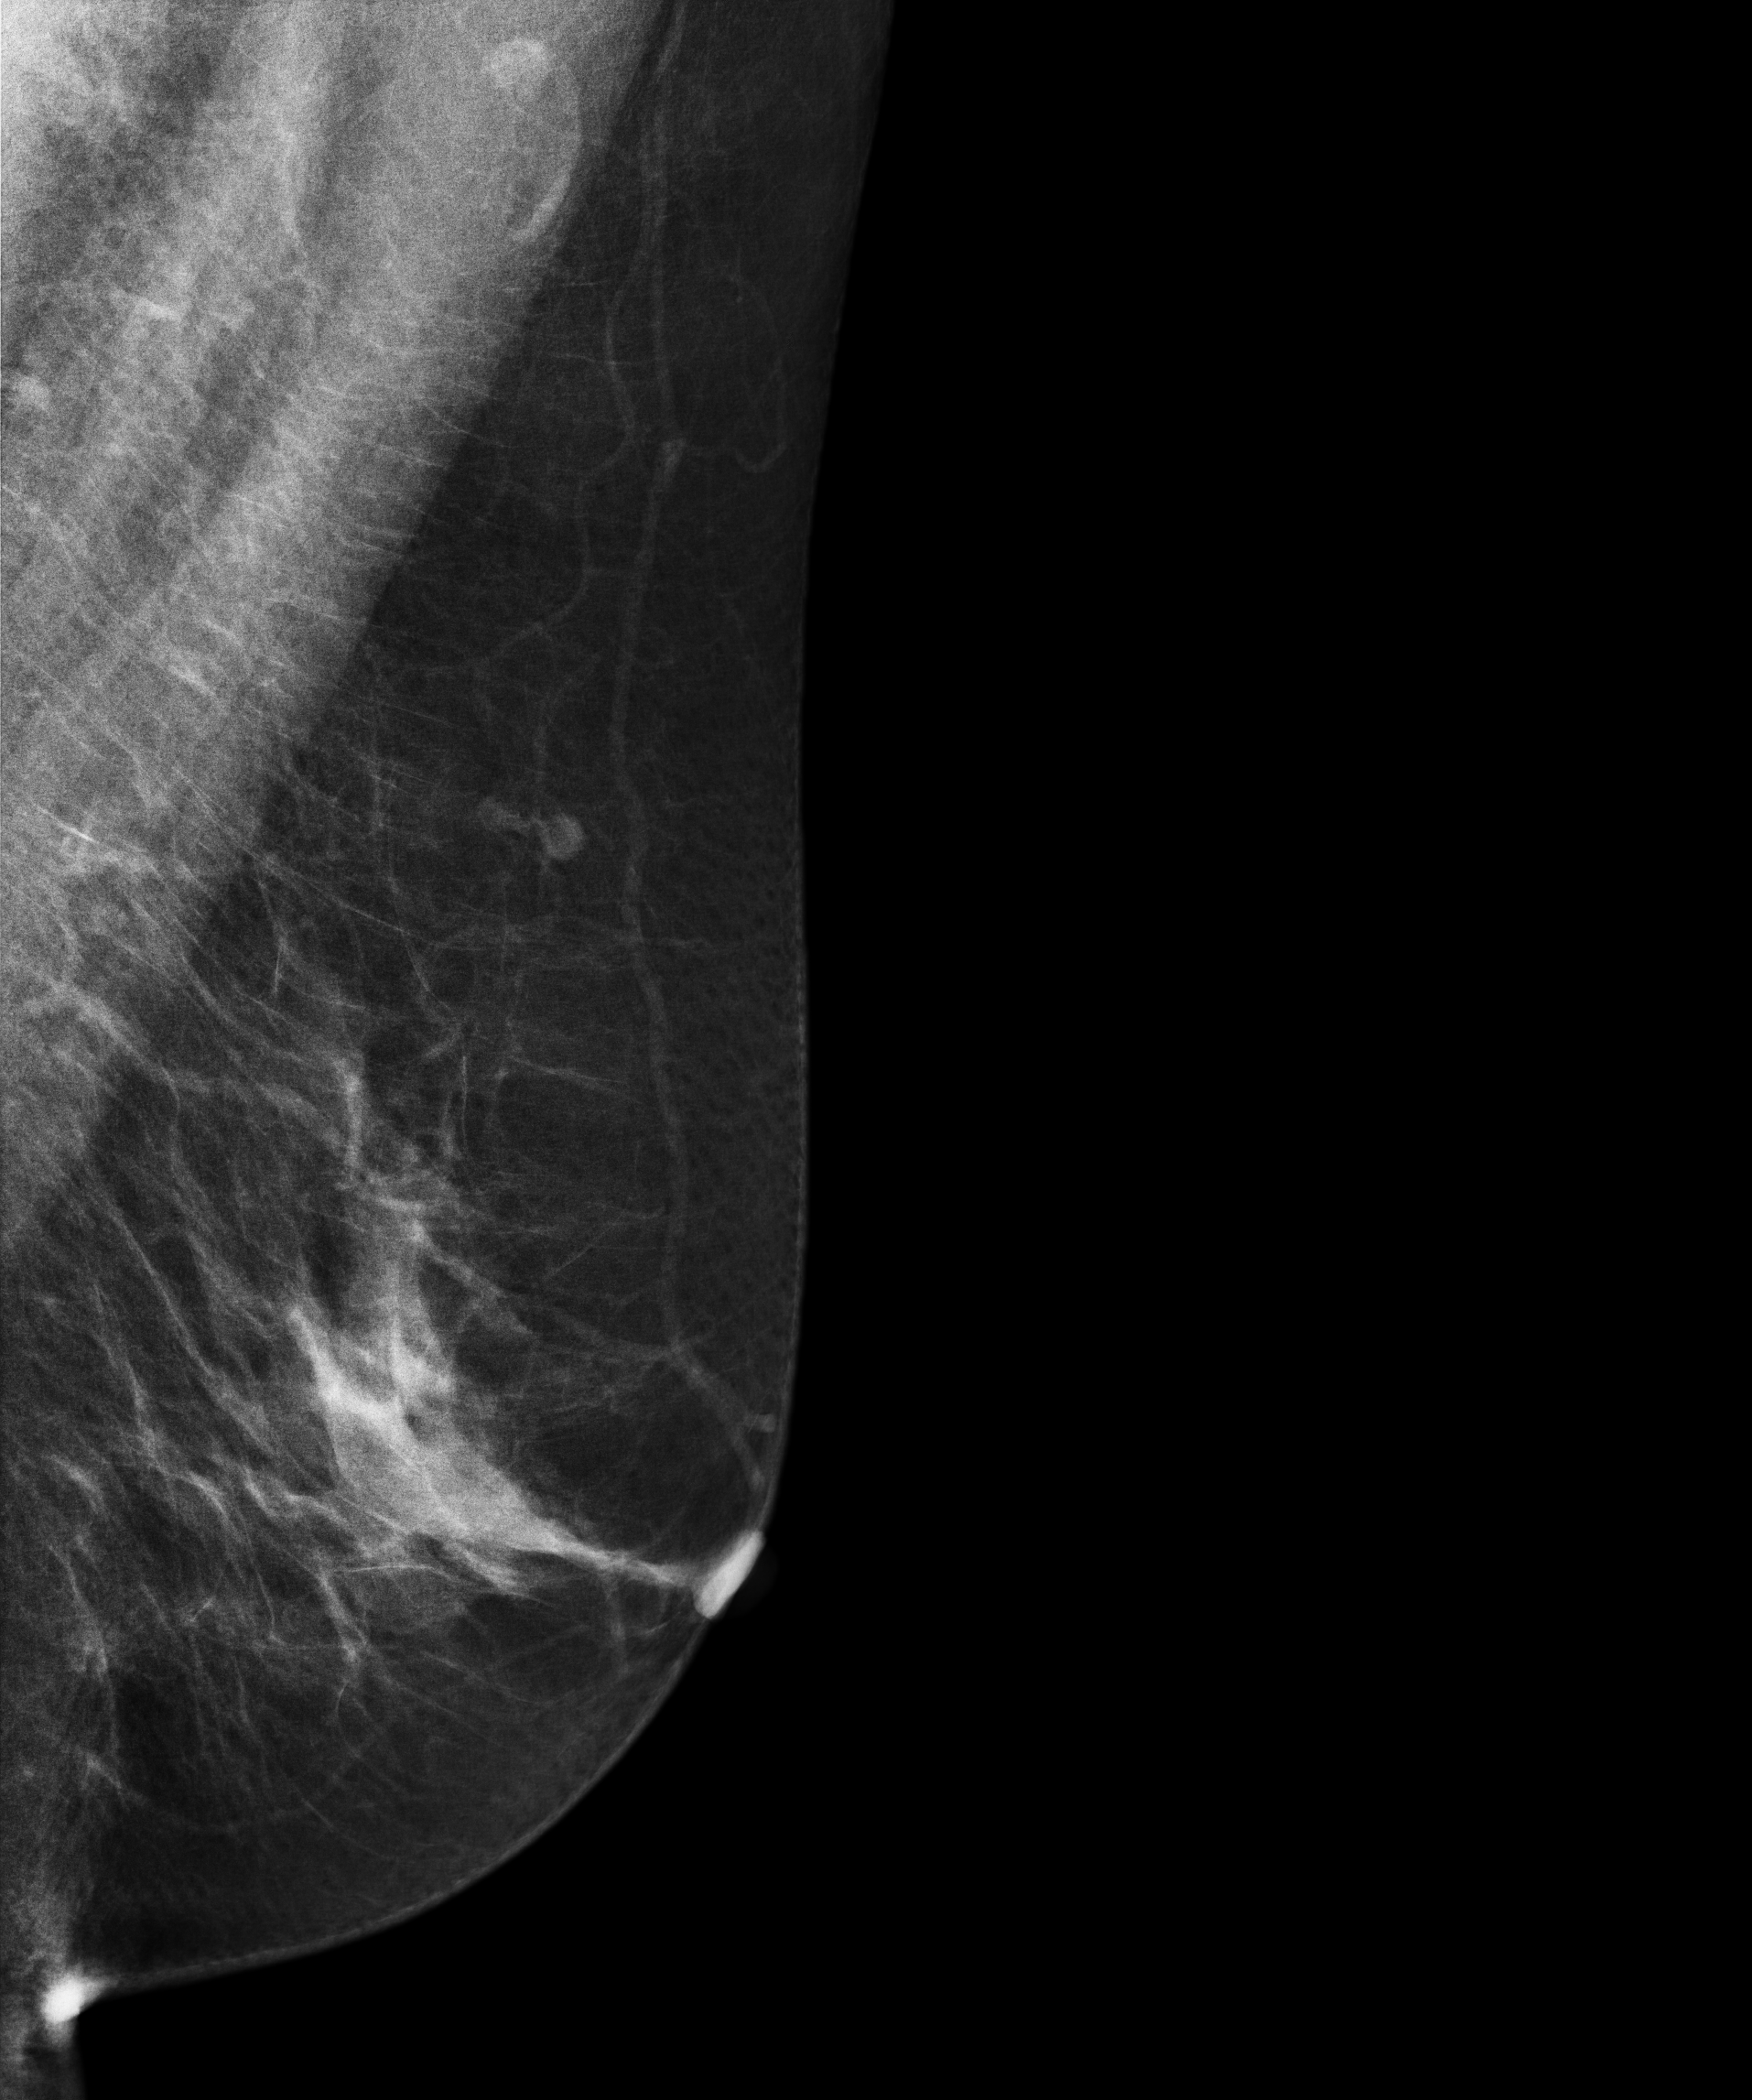
Mammogram — left MLO. 65-year-old patient.
Contralateral breast — no documented abnormality on this side.